Digital mammography. Left breast, CC projection. 61 y/o patient.
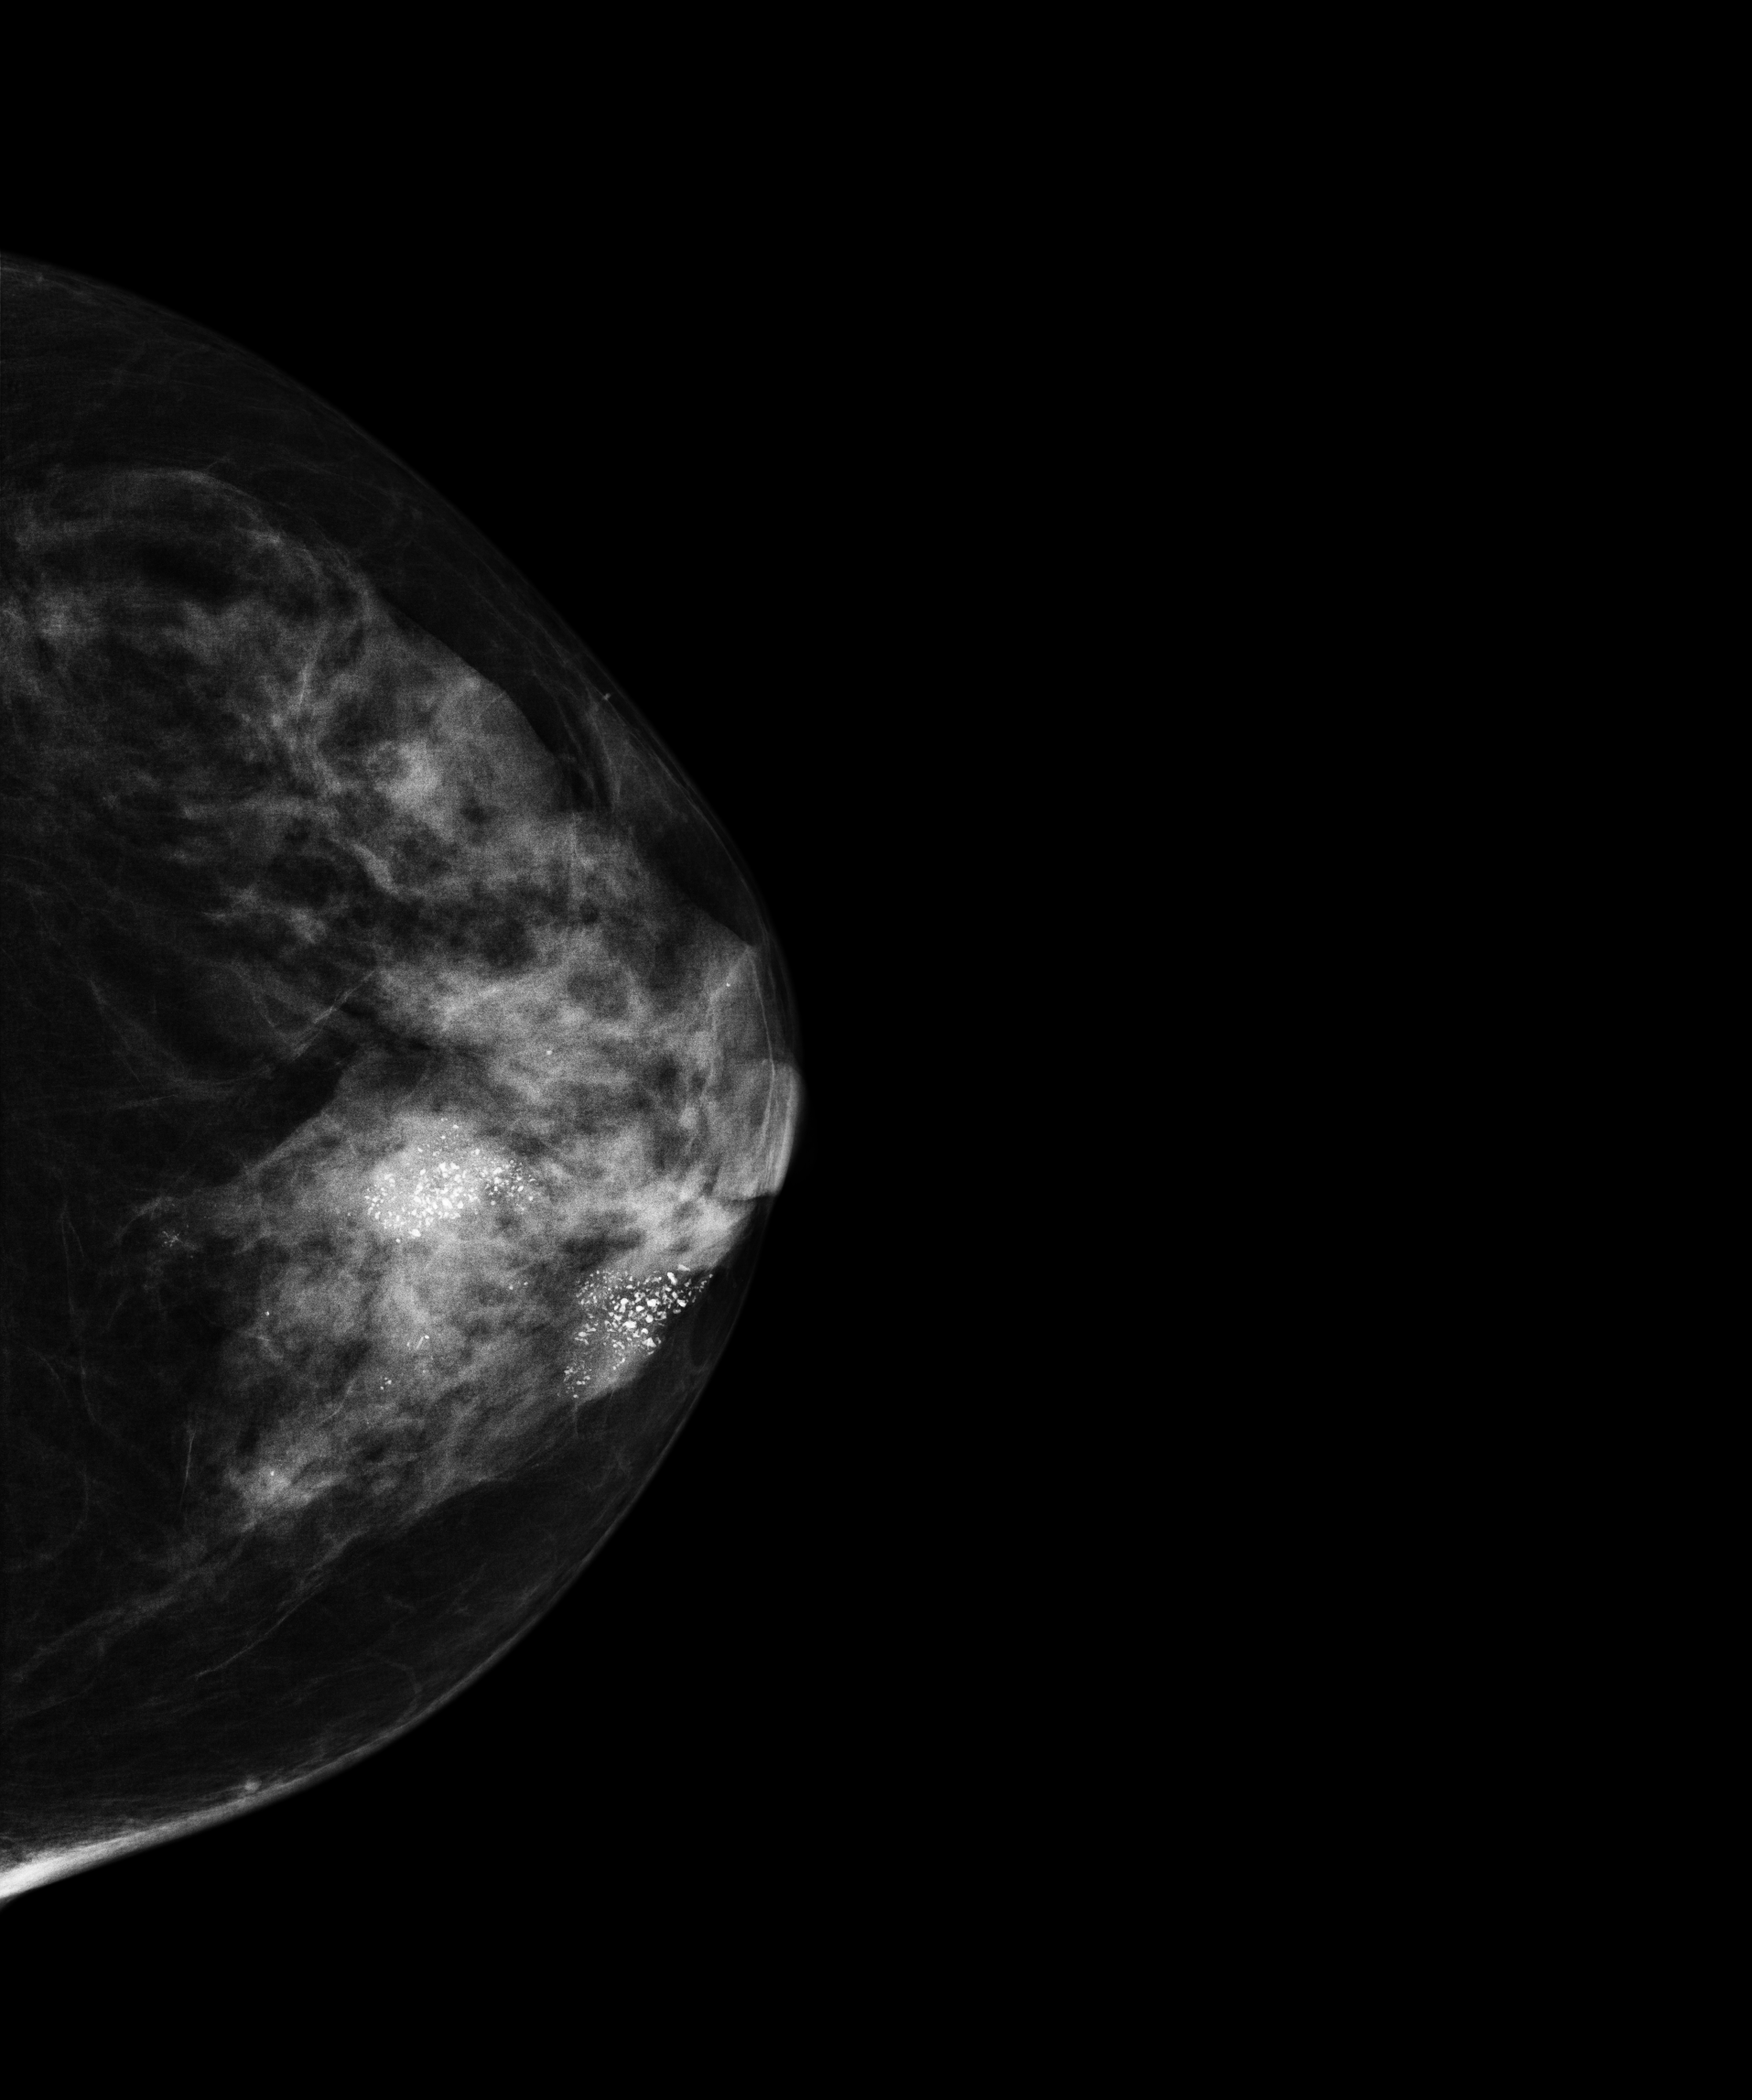
This breast has a mass and calcifications, biopsy-confirmed malignant.